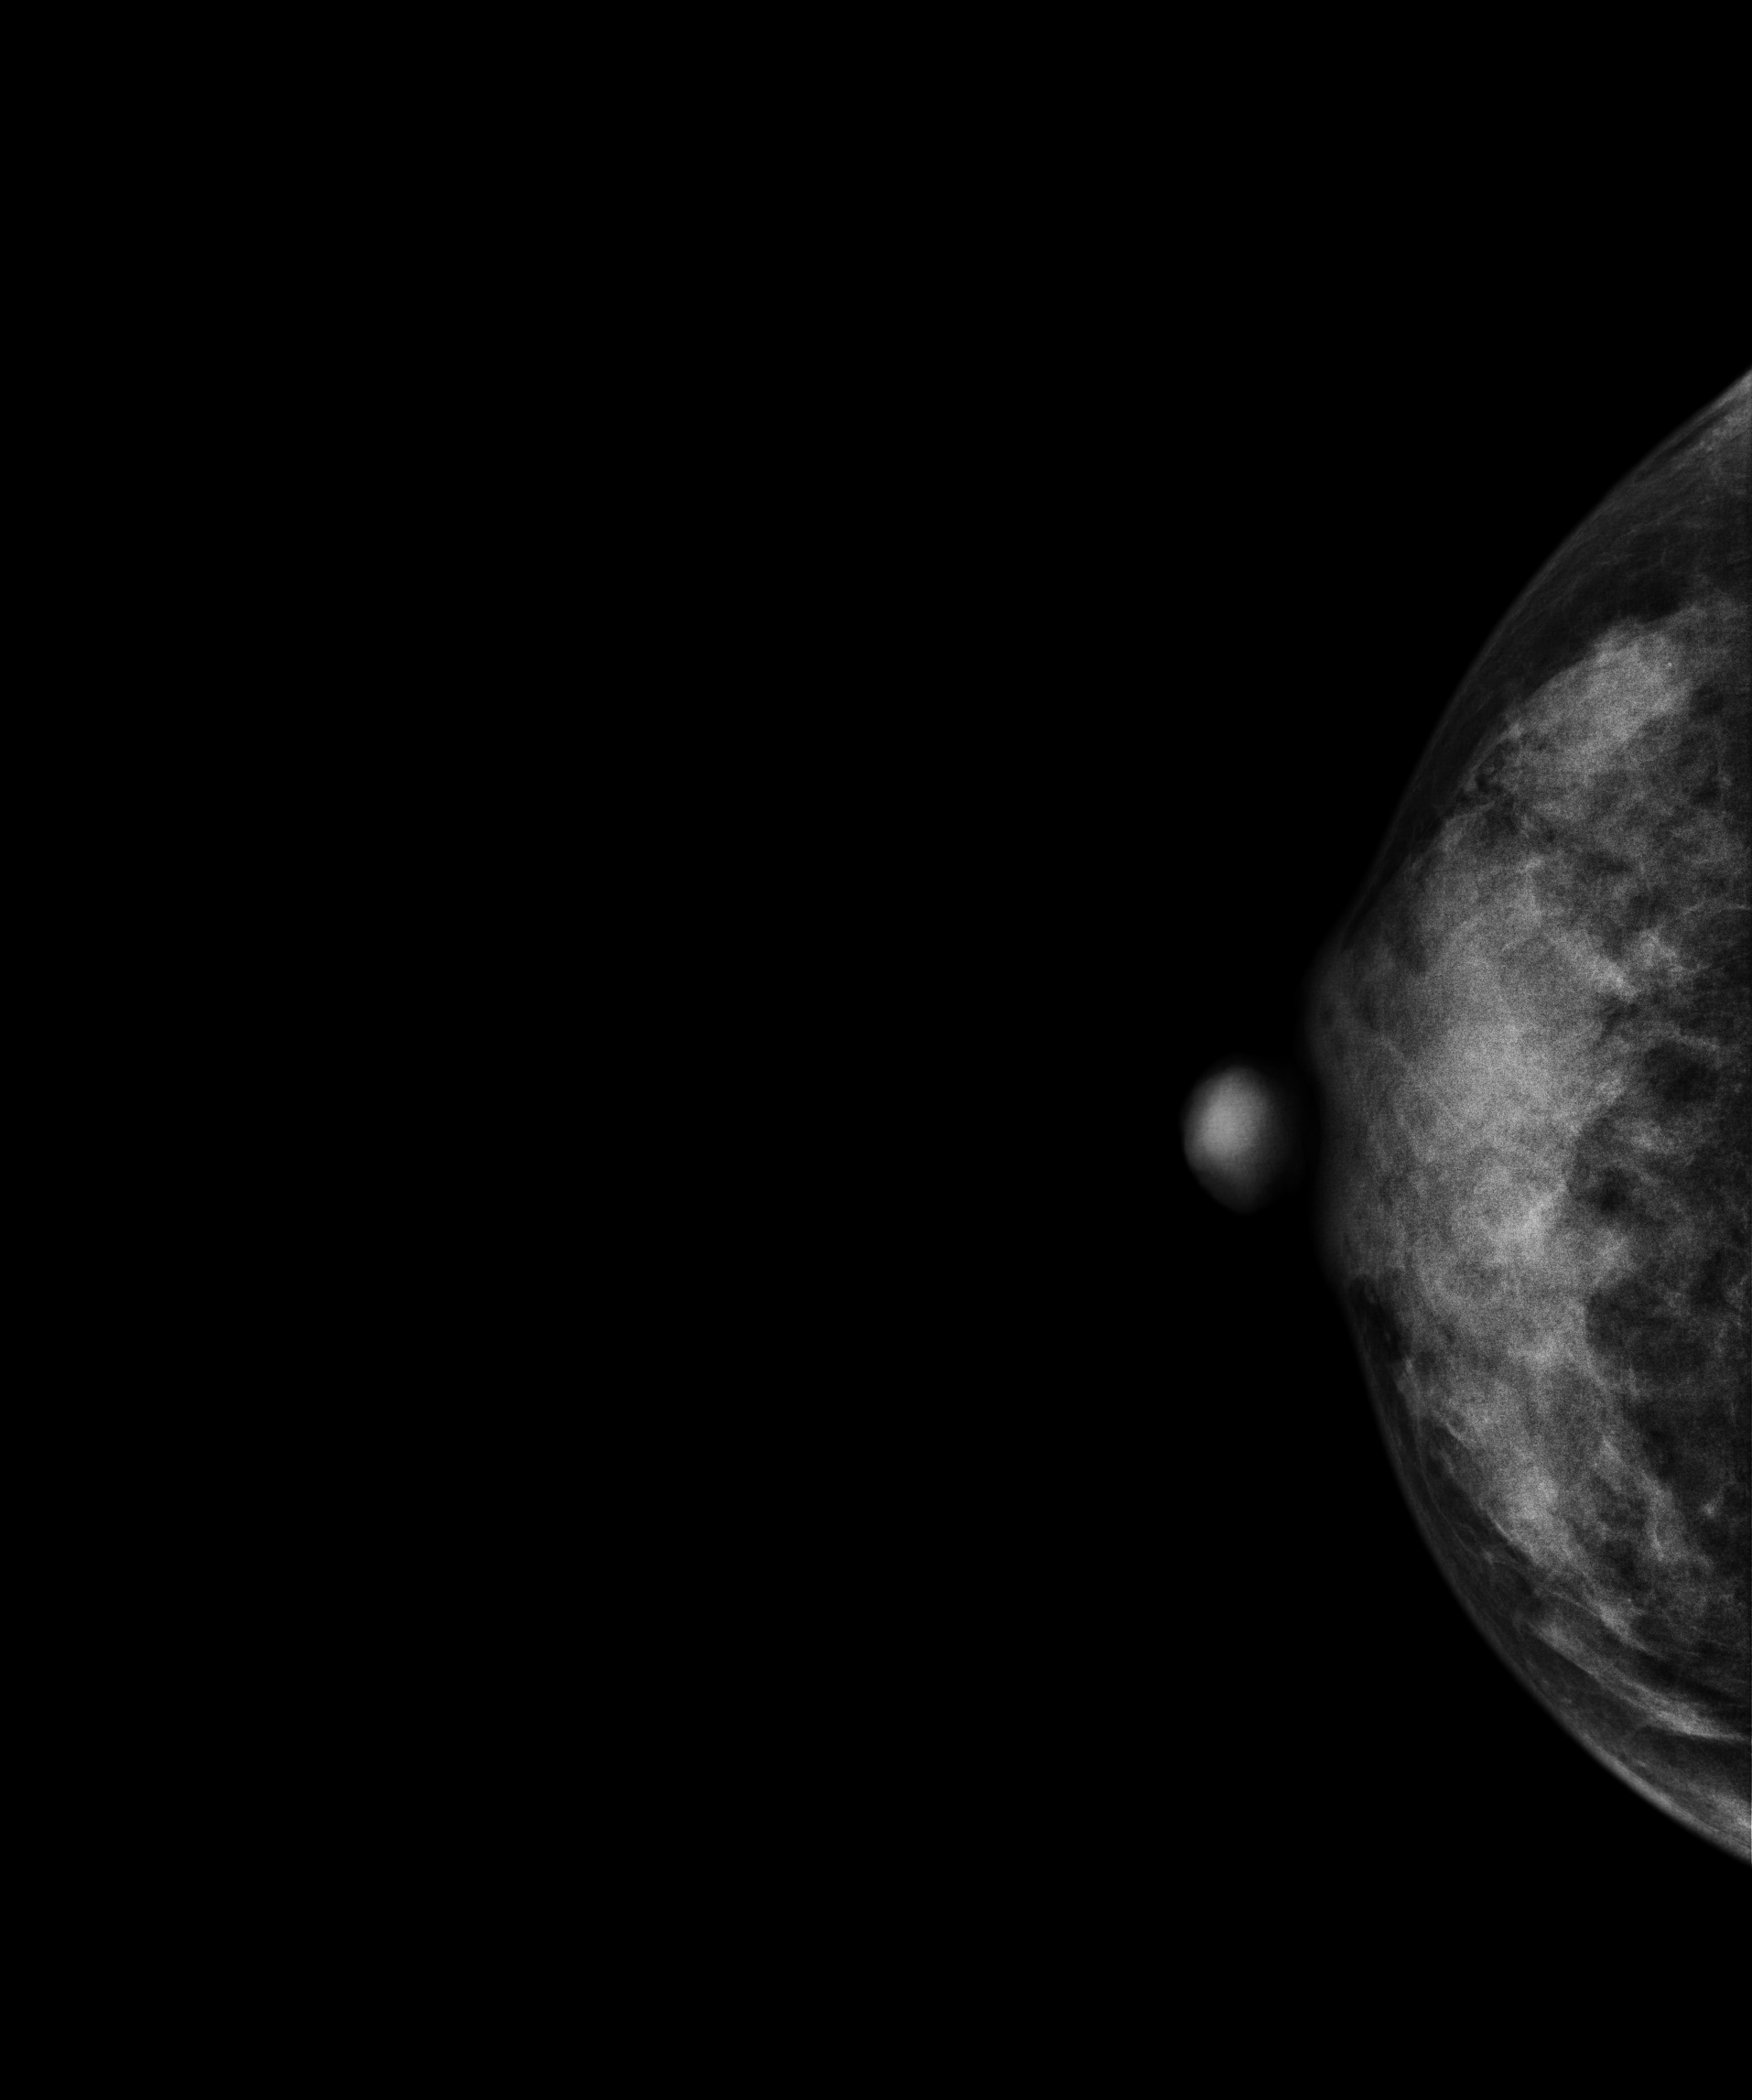
Right-breast mammogram, CC. Patient age 43.
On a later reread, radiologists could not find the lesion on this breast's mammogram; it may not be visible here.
This breast has a mass, histologically confirmed benign.